Left-breast mammogram, cranio-caudal. Patient age 41.
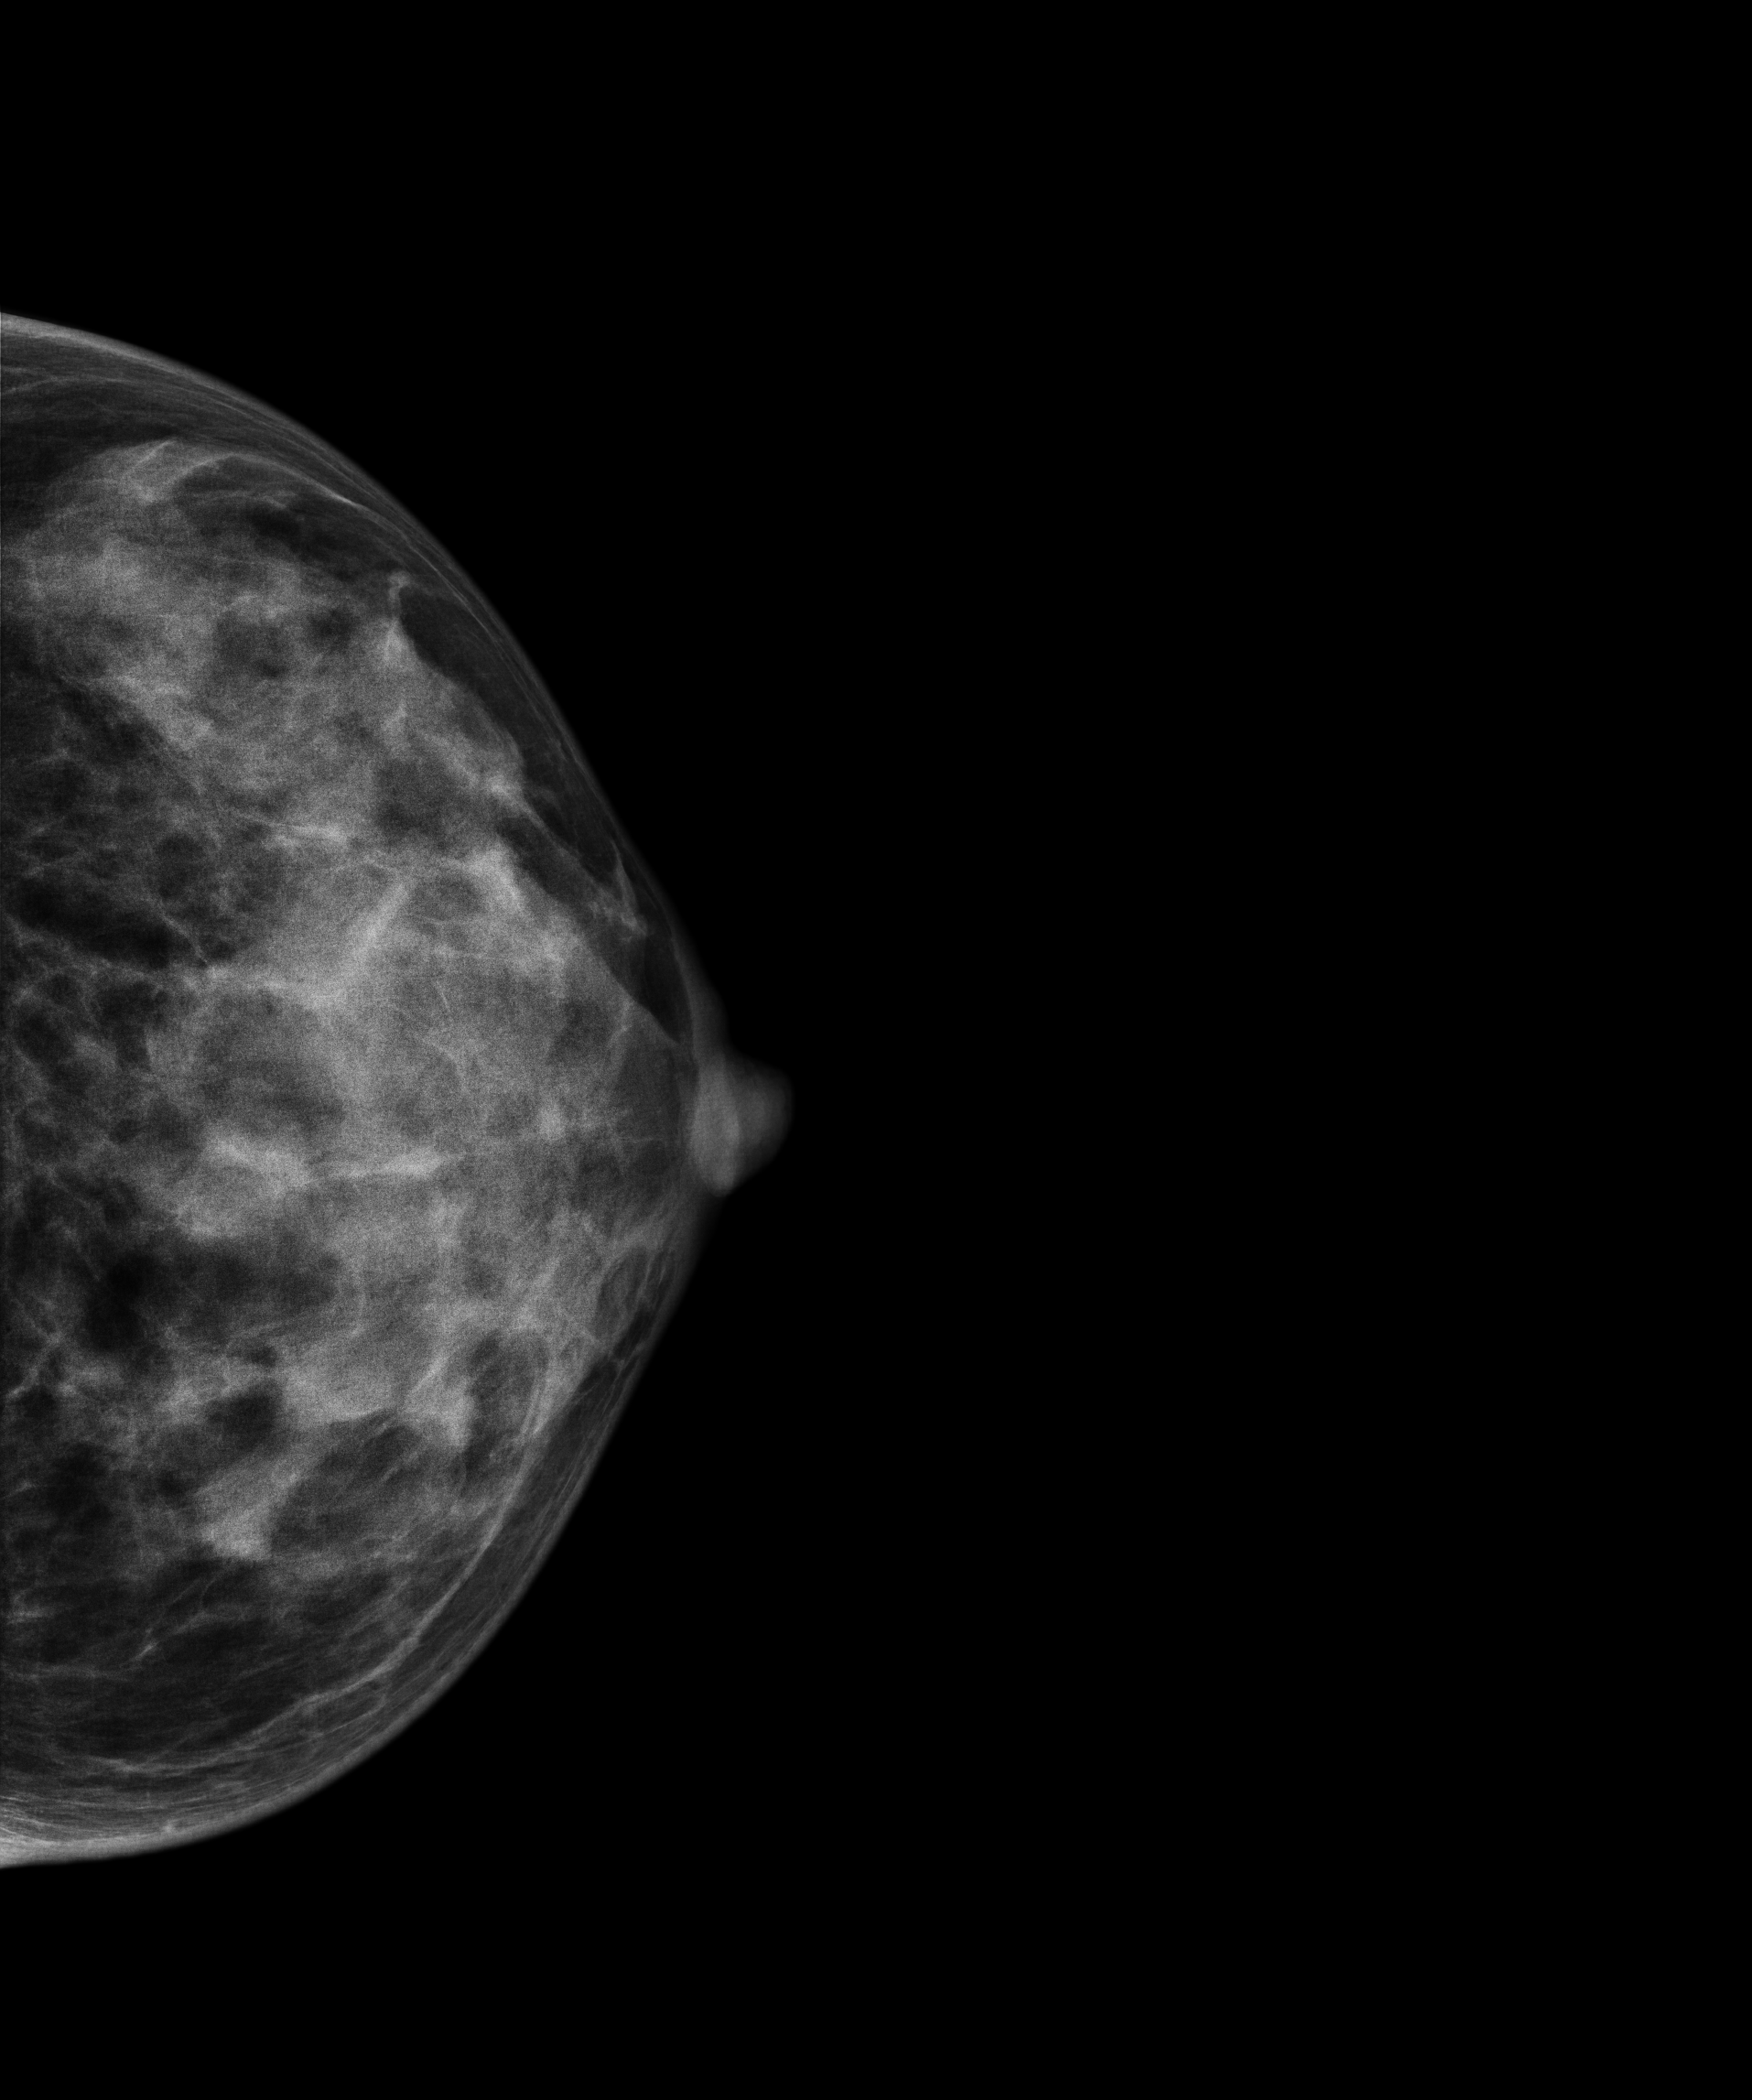
Contralateral breast — no documented abnormality on this side.